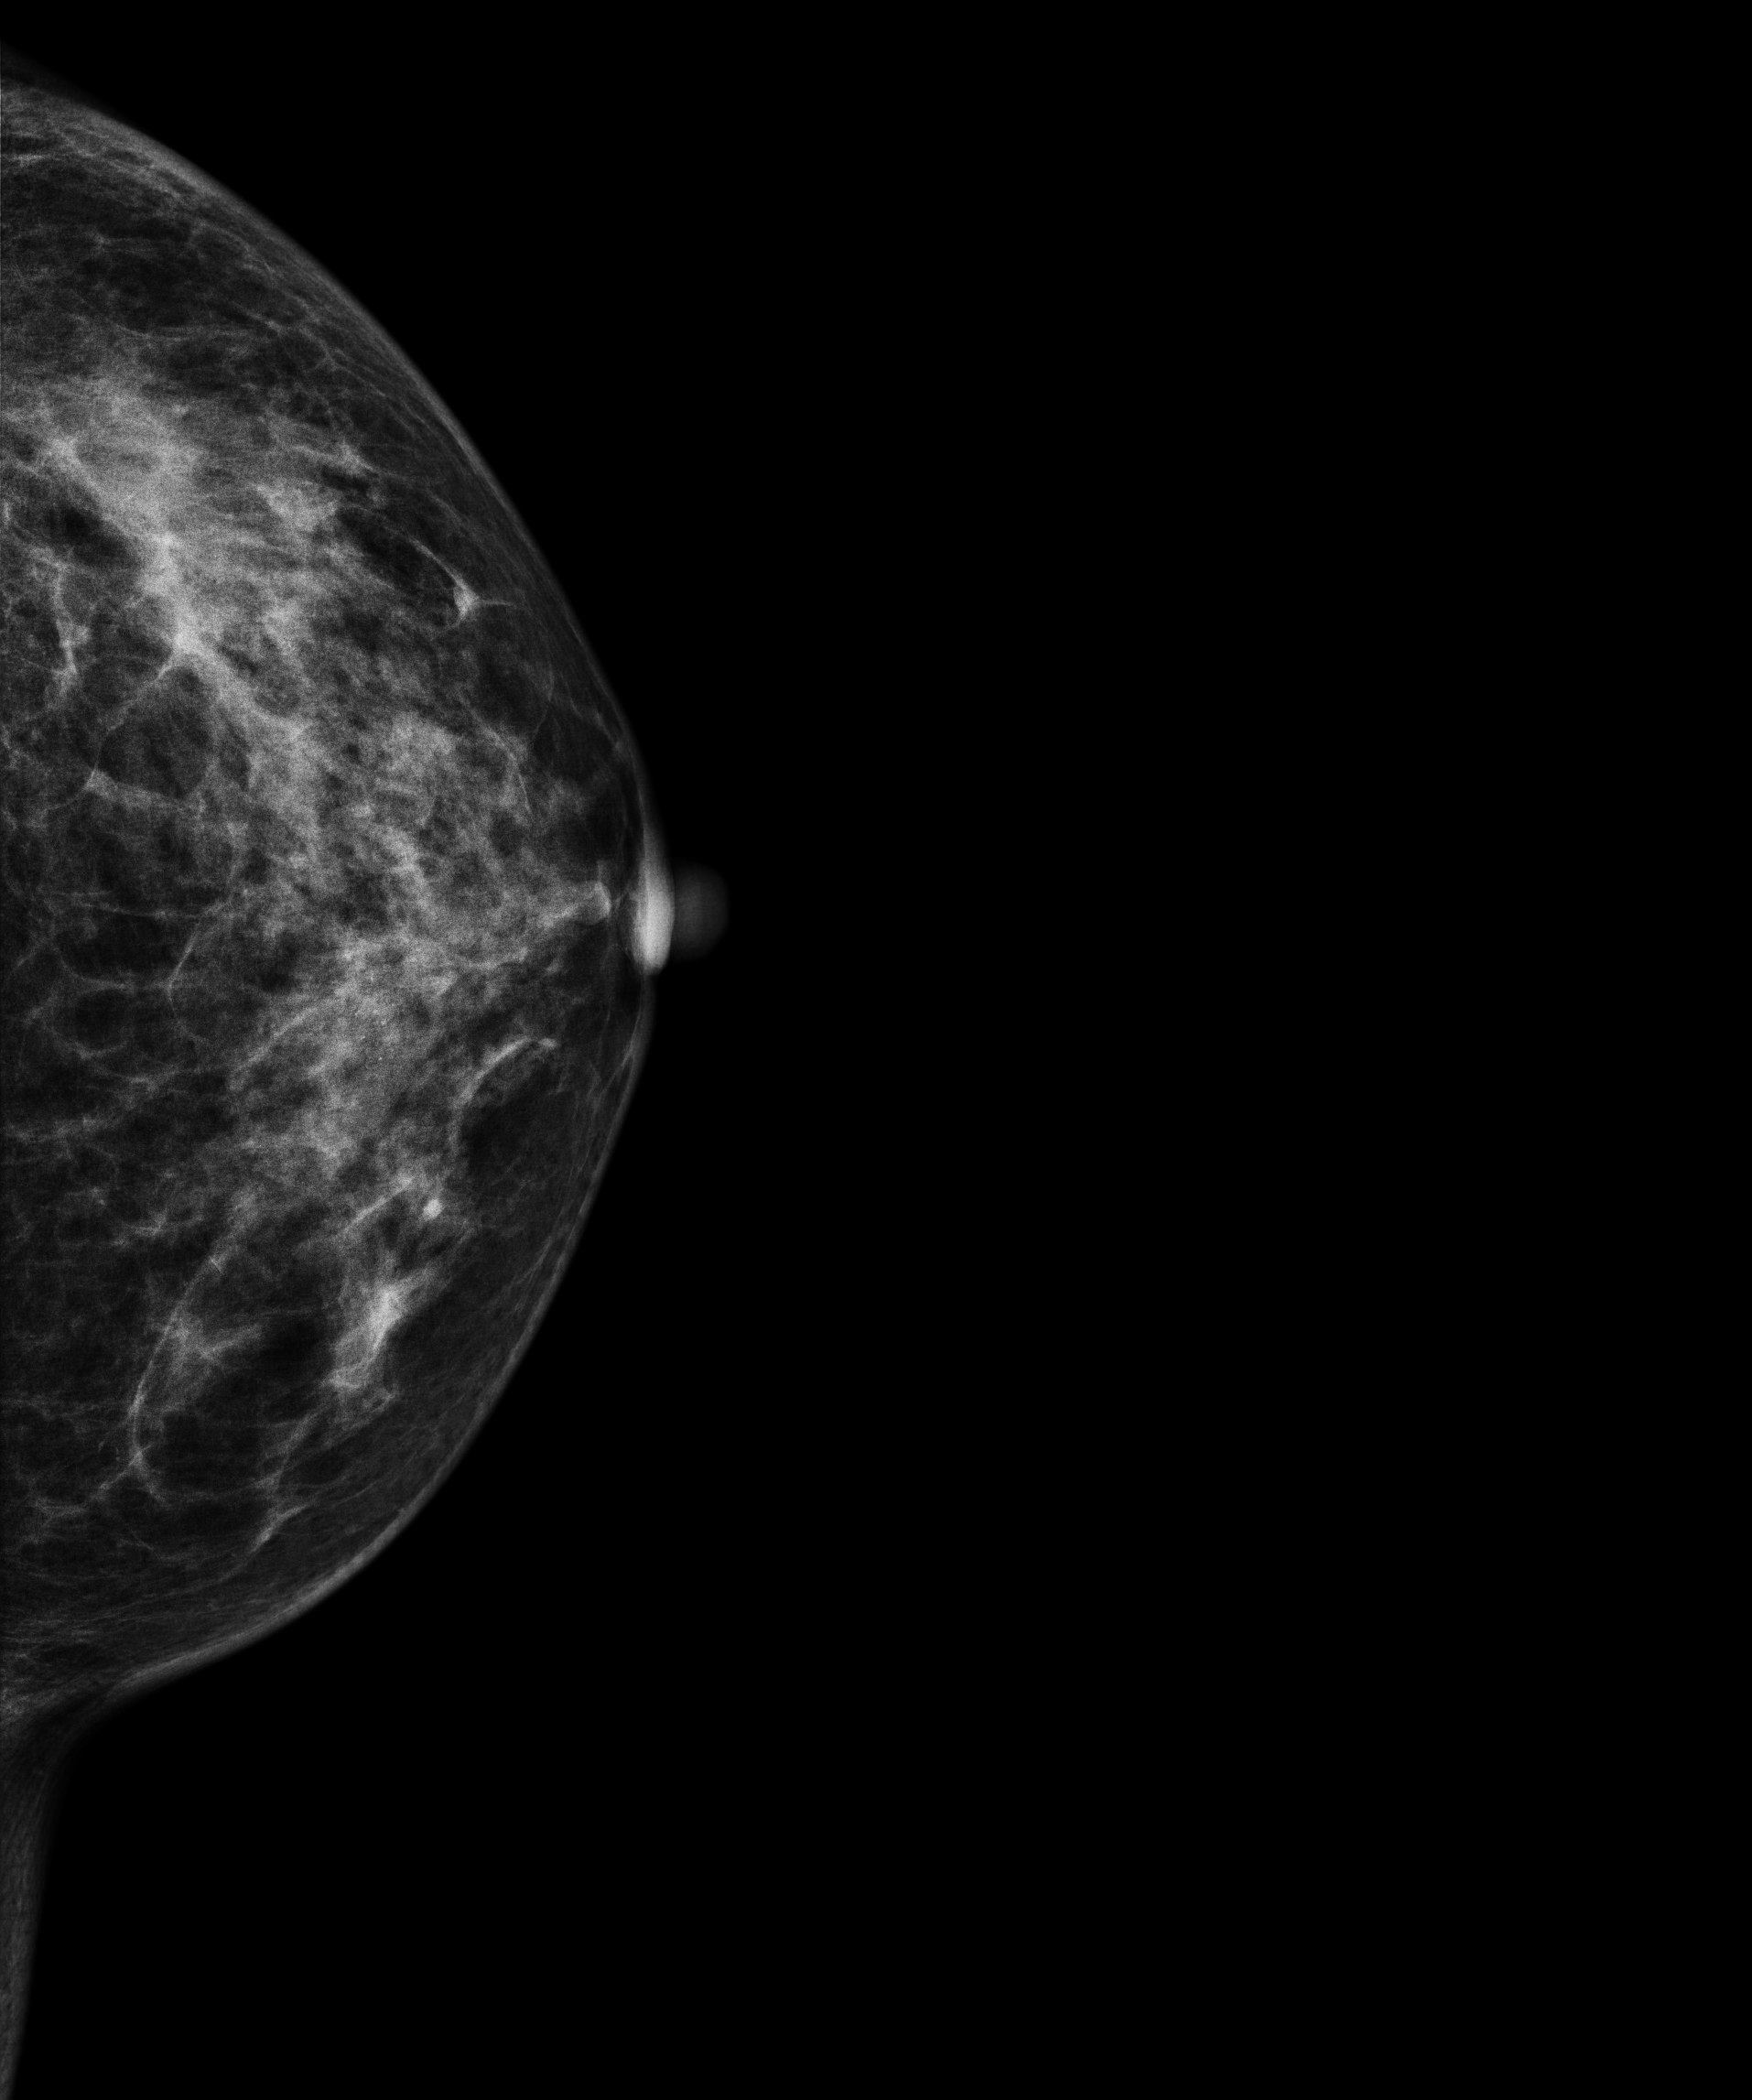
Digital mammography. Left breast, cranio-caudal projection. 54-year-old patient.
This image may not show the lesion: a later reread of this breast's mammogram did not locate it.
This breast has a mass, biopsy-confirmed malignant.